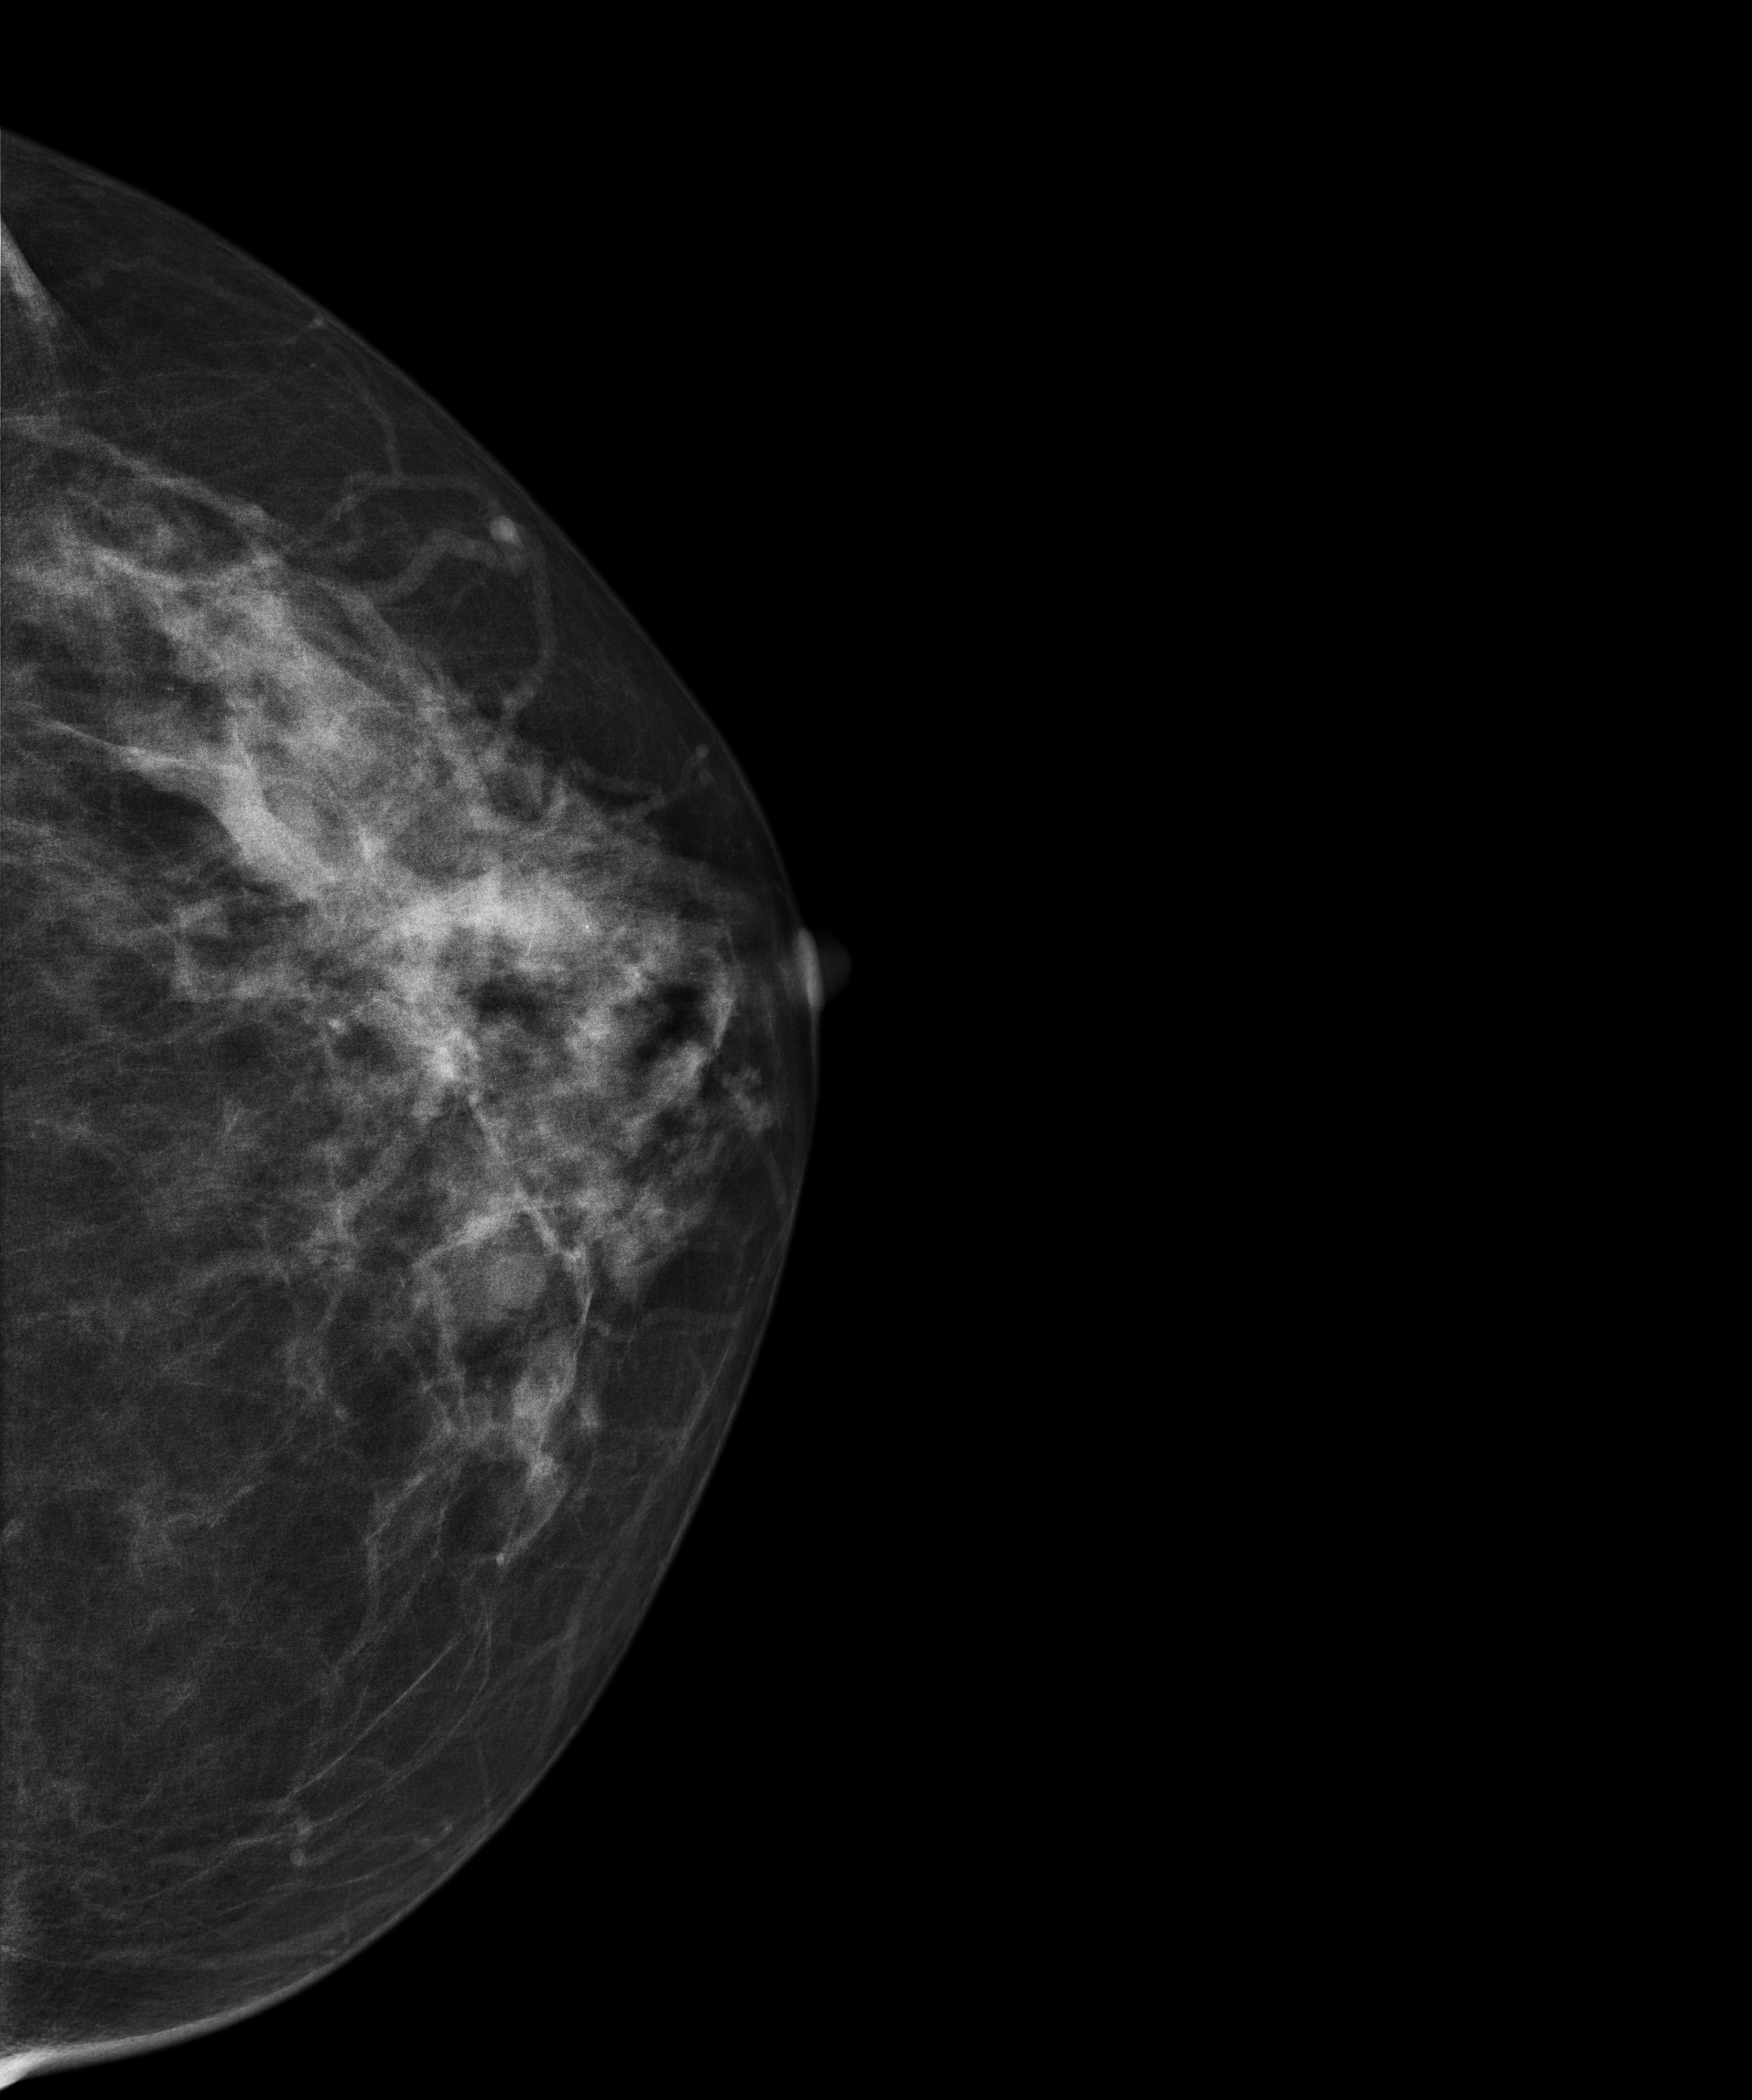
Mammogram — left cranio-caudal. 68 y/o patient.
This breast has a mass, biopsy-proven malignant.